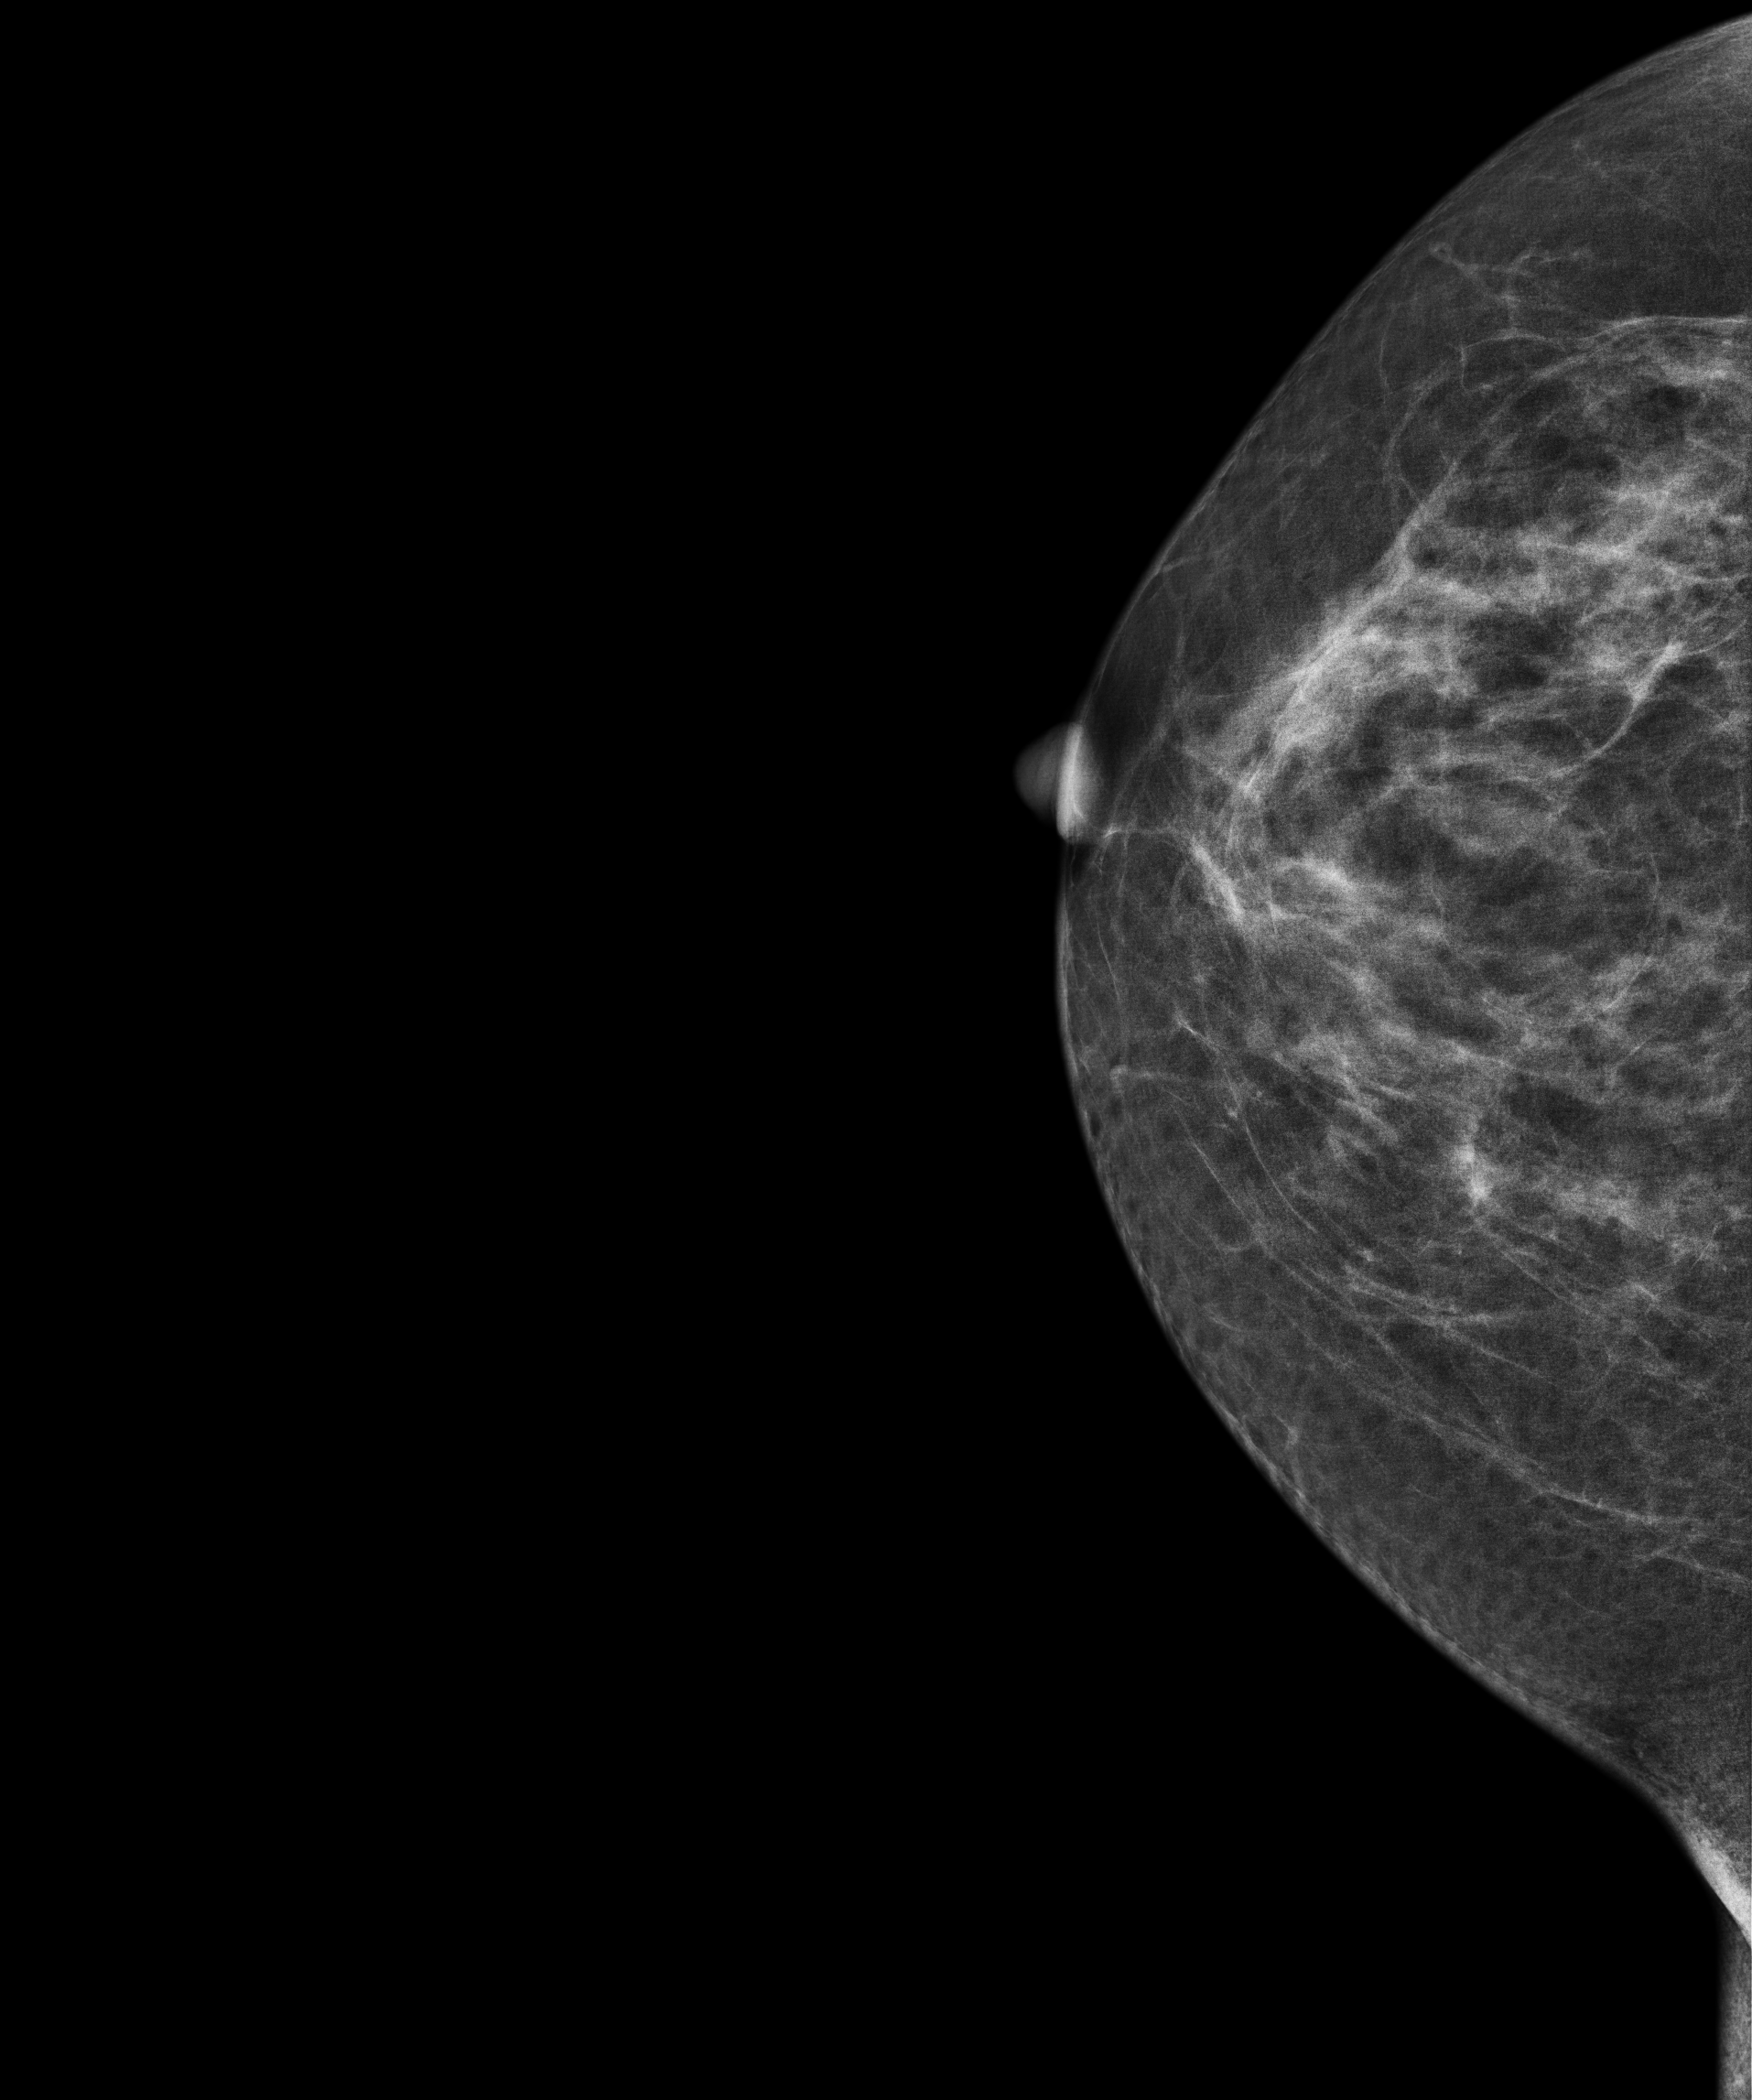
Cranio-caudal mammogram of the right breast. Patient age 57.
Contralateral breast — no documented abnormality on this side.